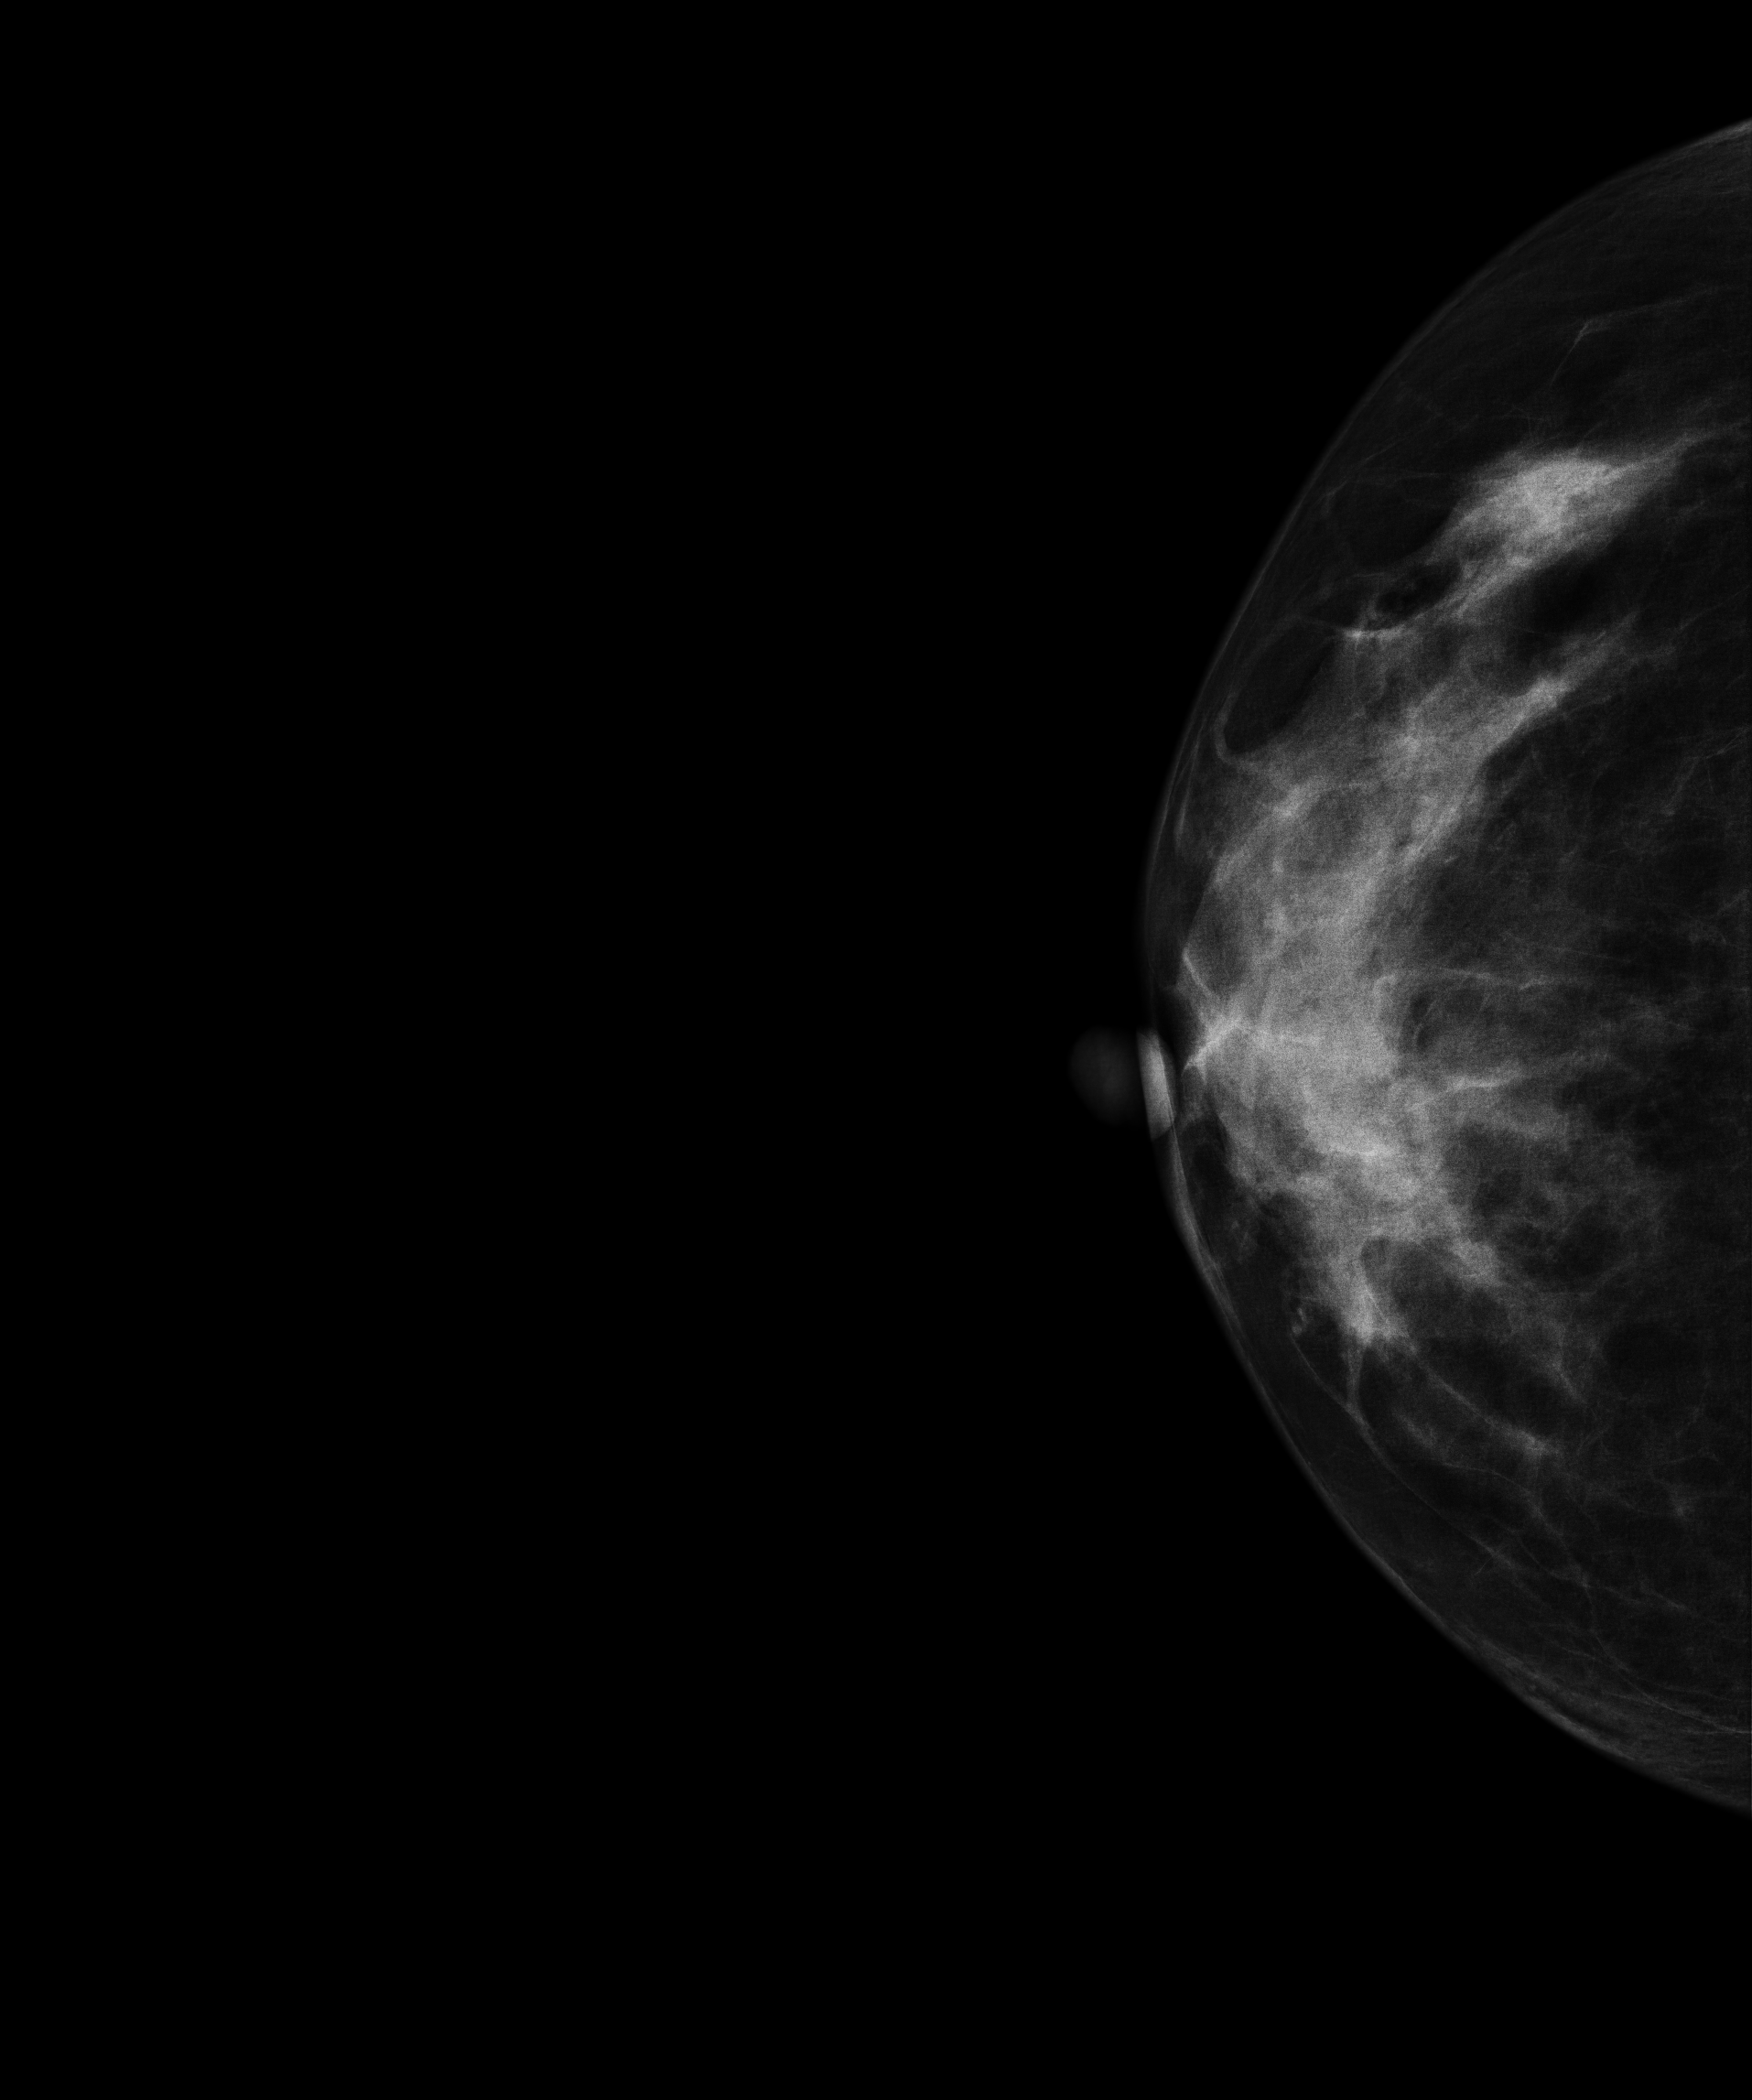
Digital mammography. Right breast, CC projection. 51 y/o patient.
Contralateral breast — no documented abnormality on this side.